Mammogram, right breast, cranio-caudal view. 59 y/o patient.
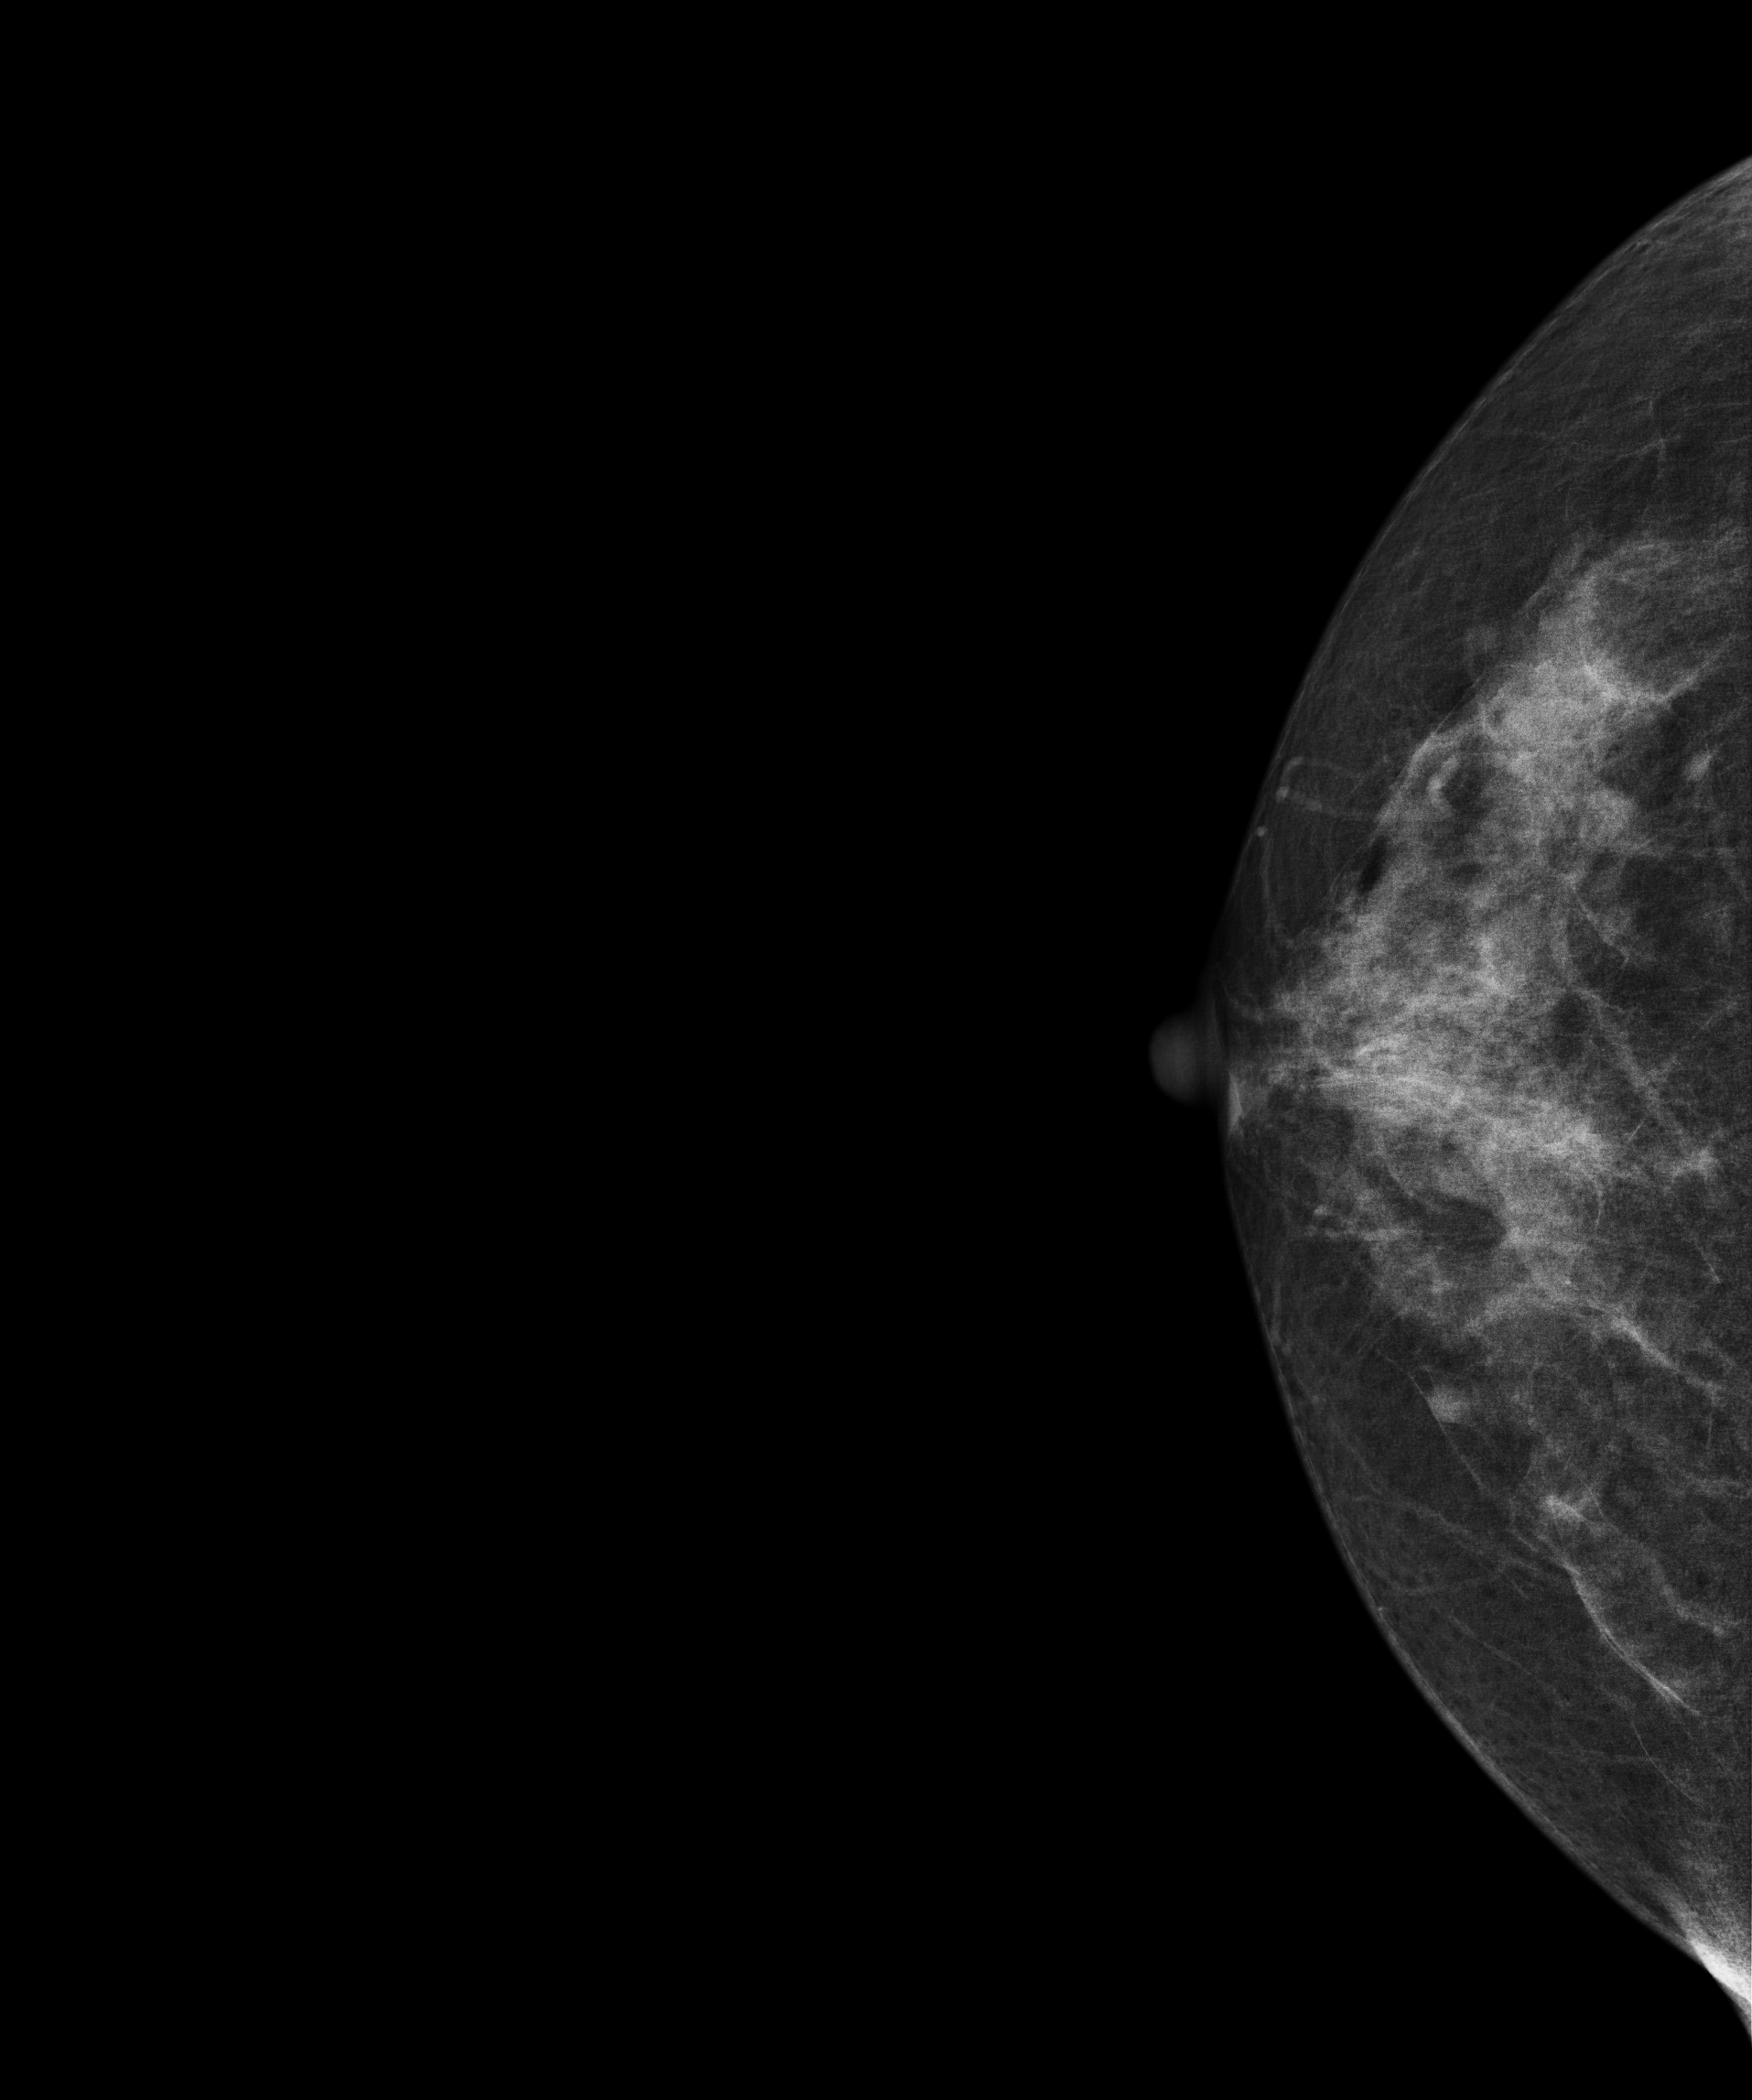
Contralateral breast — no documented abnormality on this side.